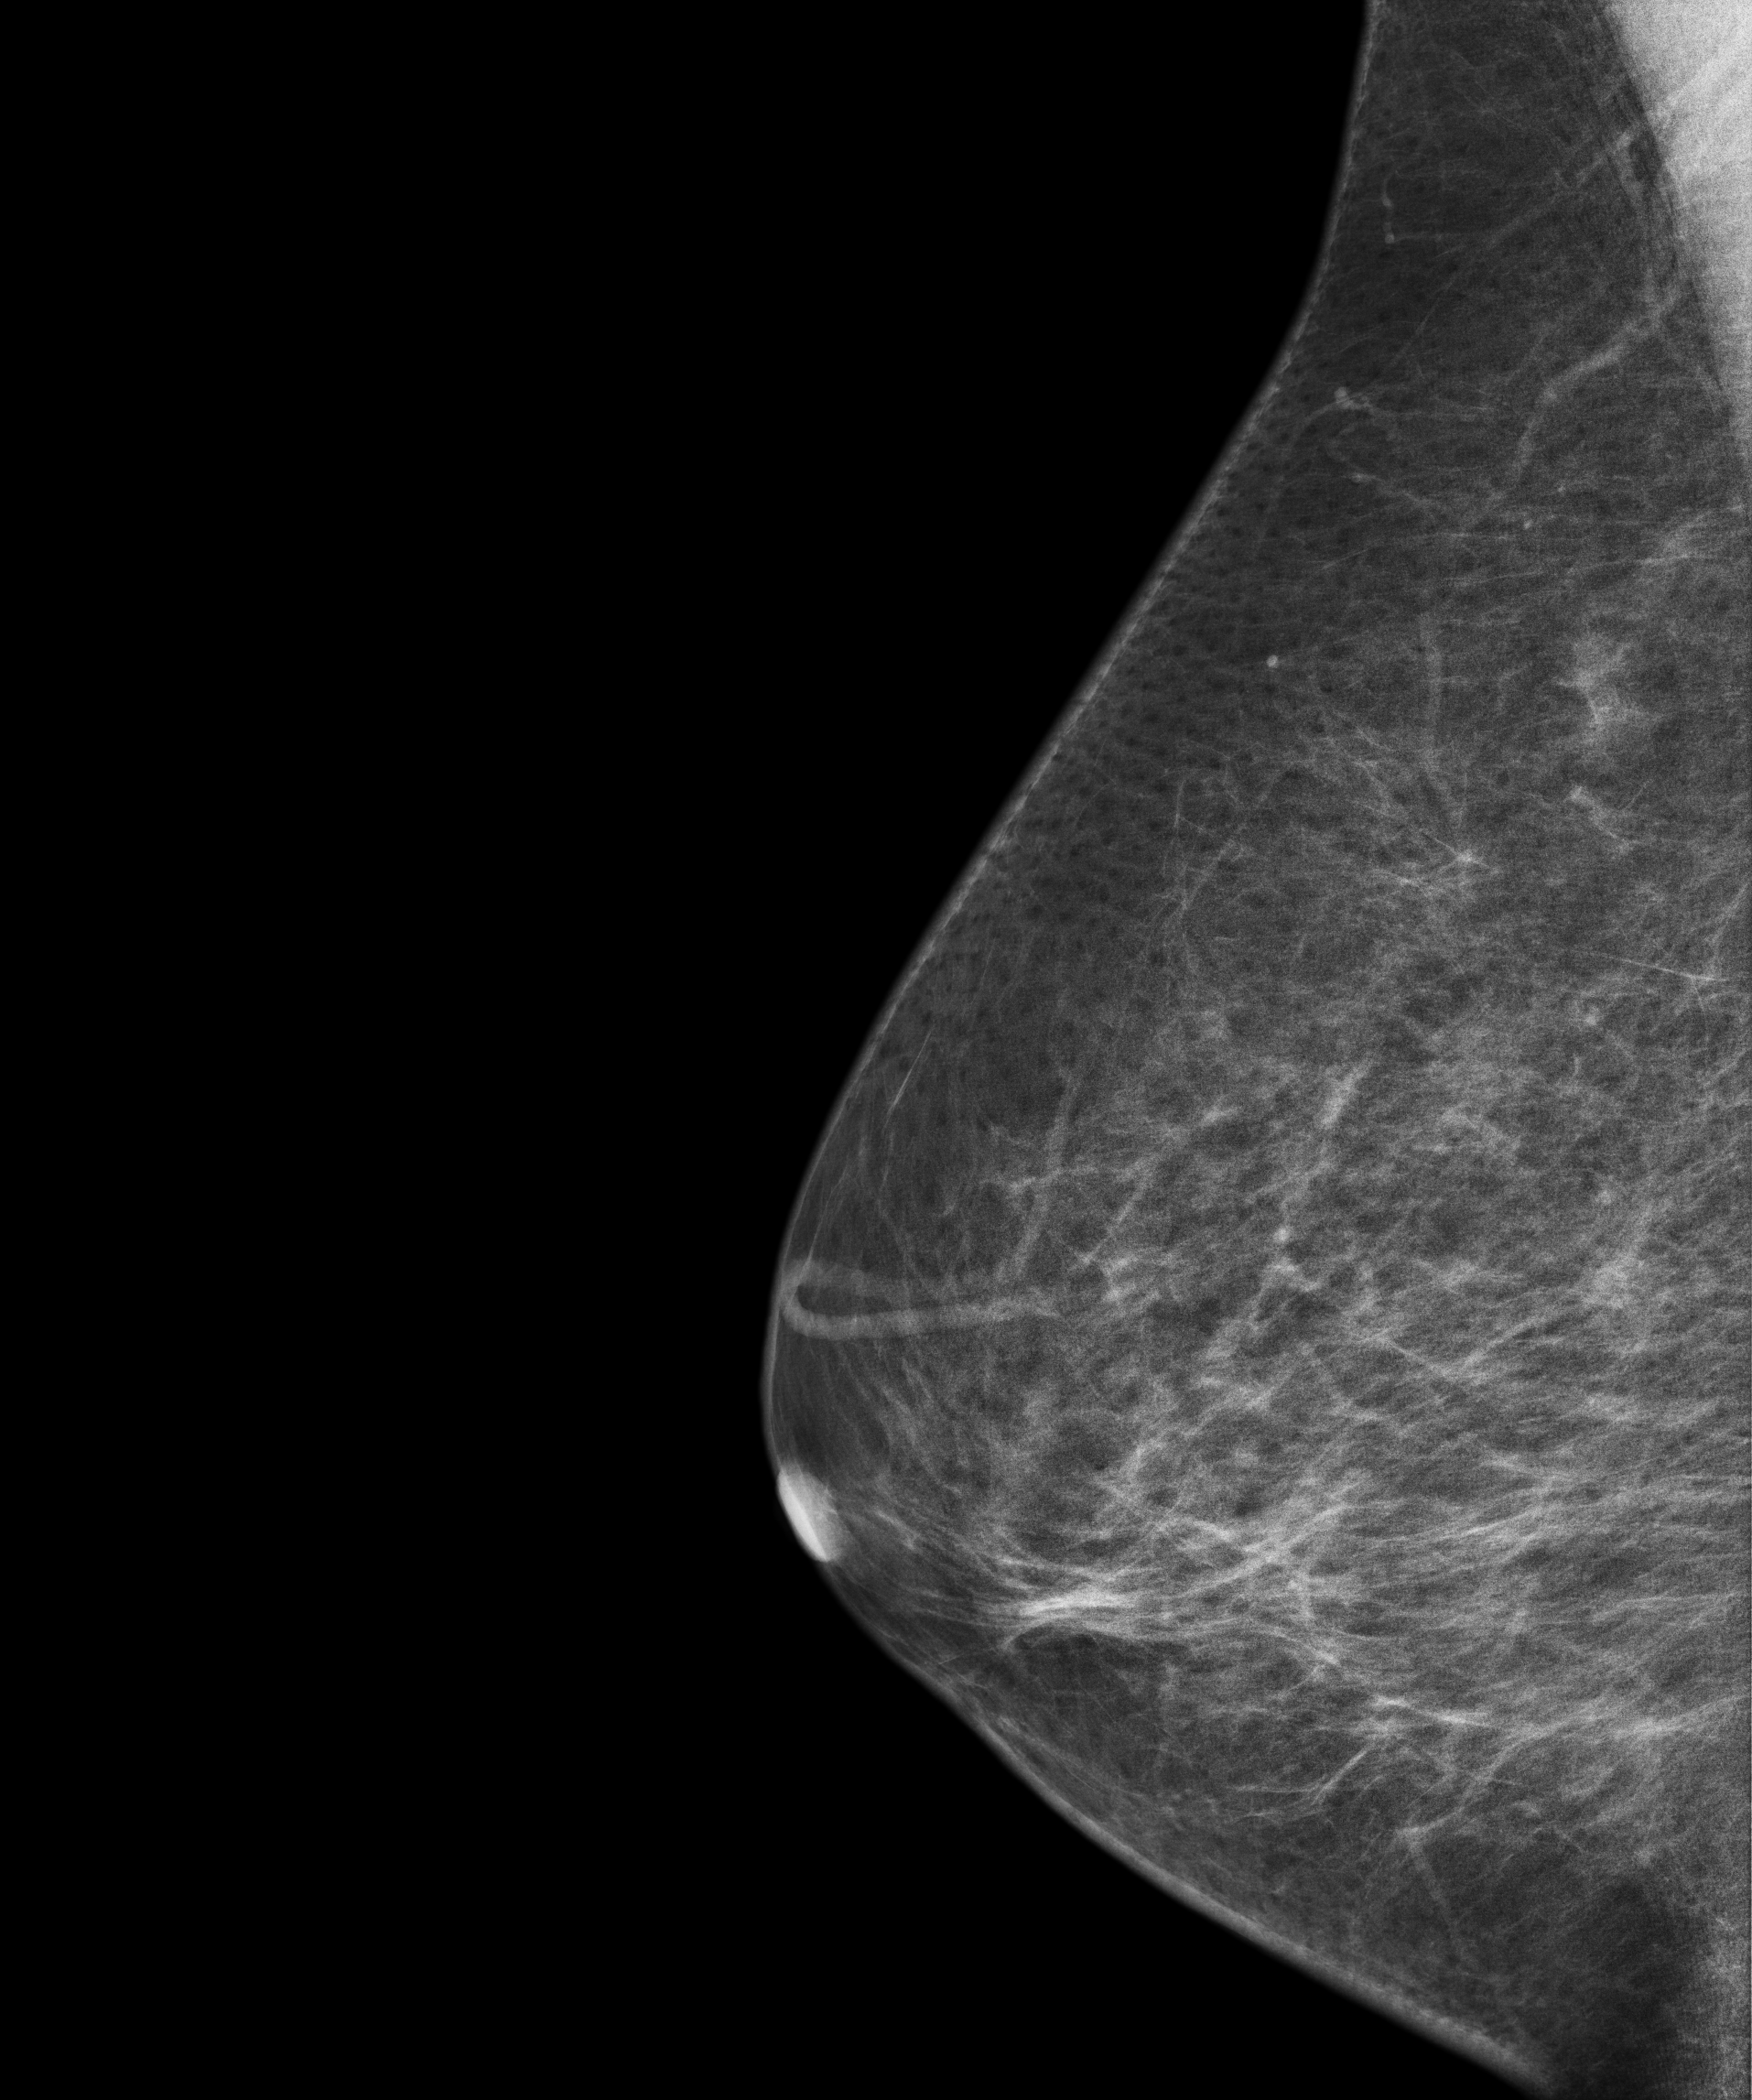
Right-breast mammogram, MLO. 69 y/o patient.
Contralateral breast — no documented abnormality on this side.